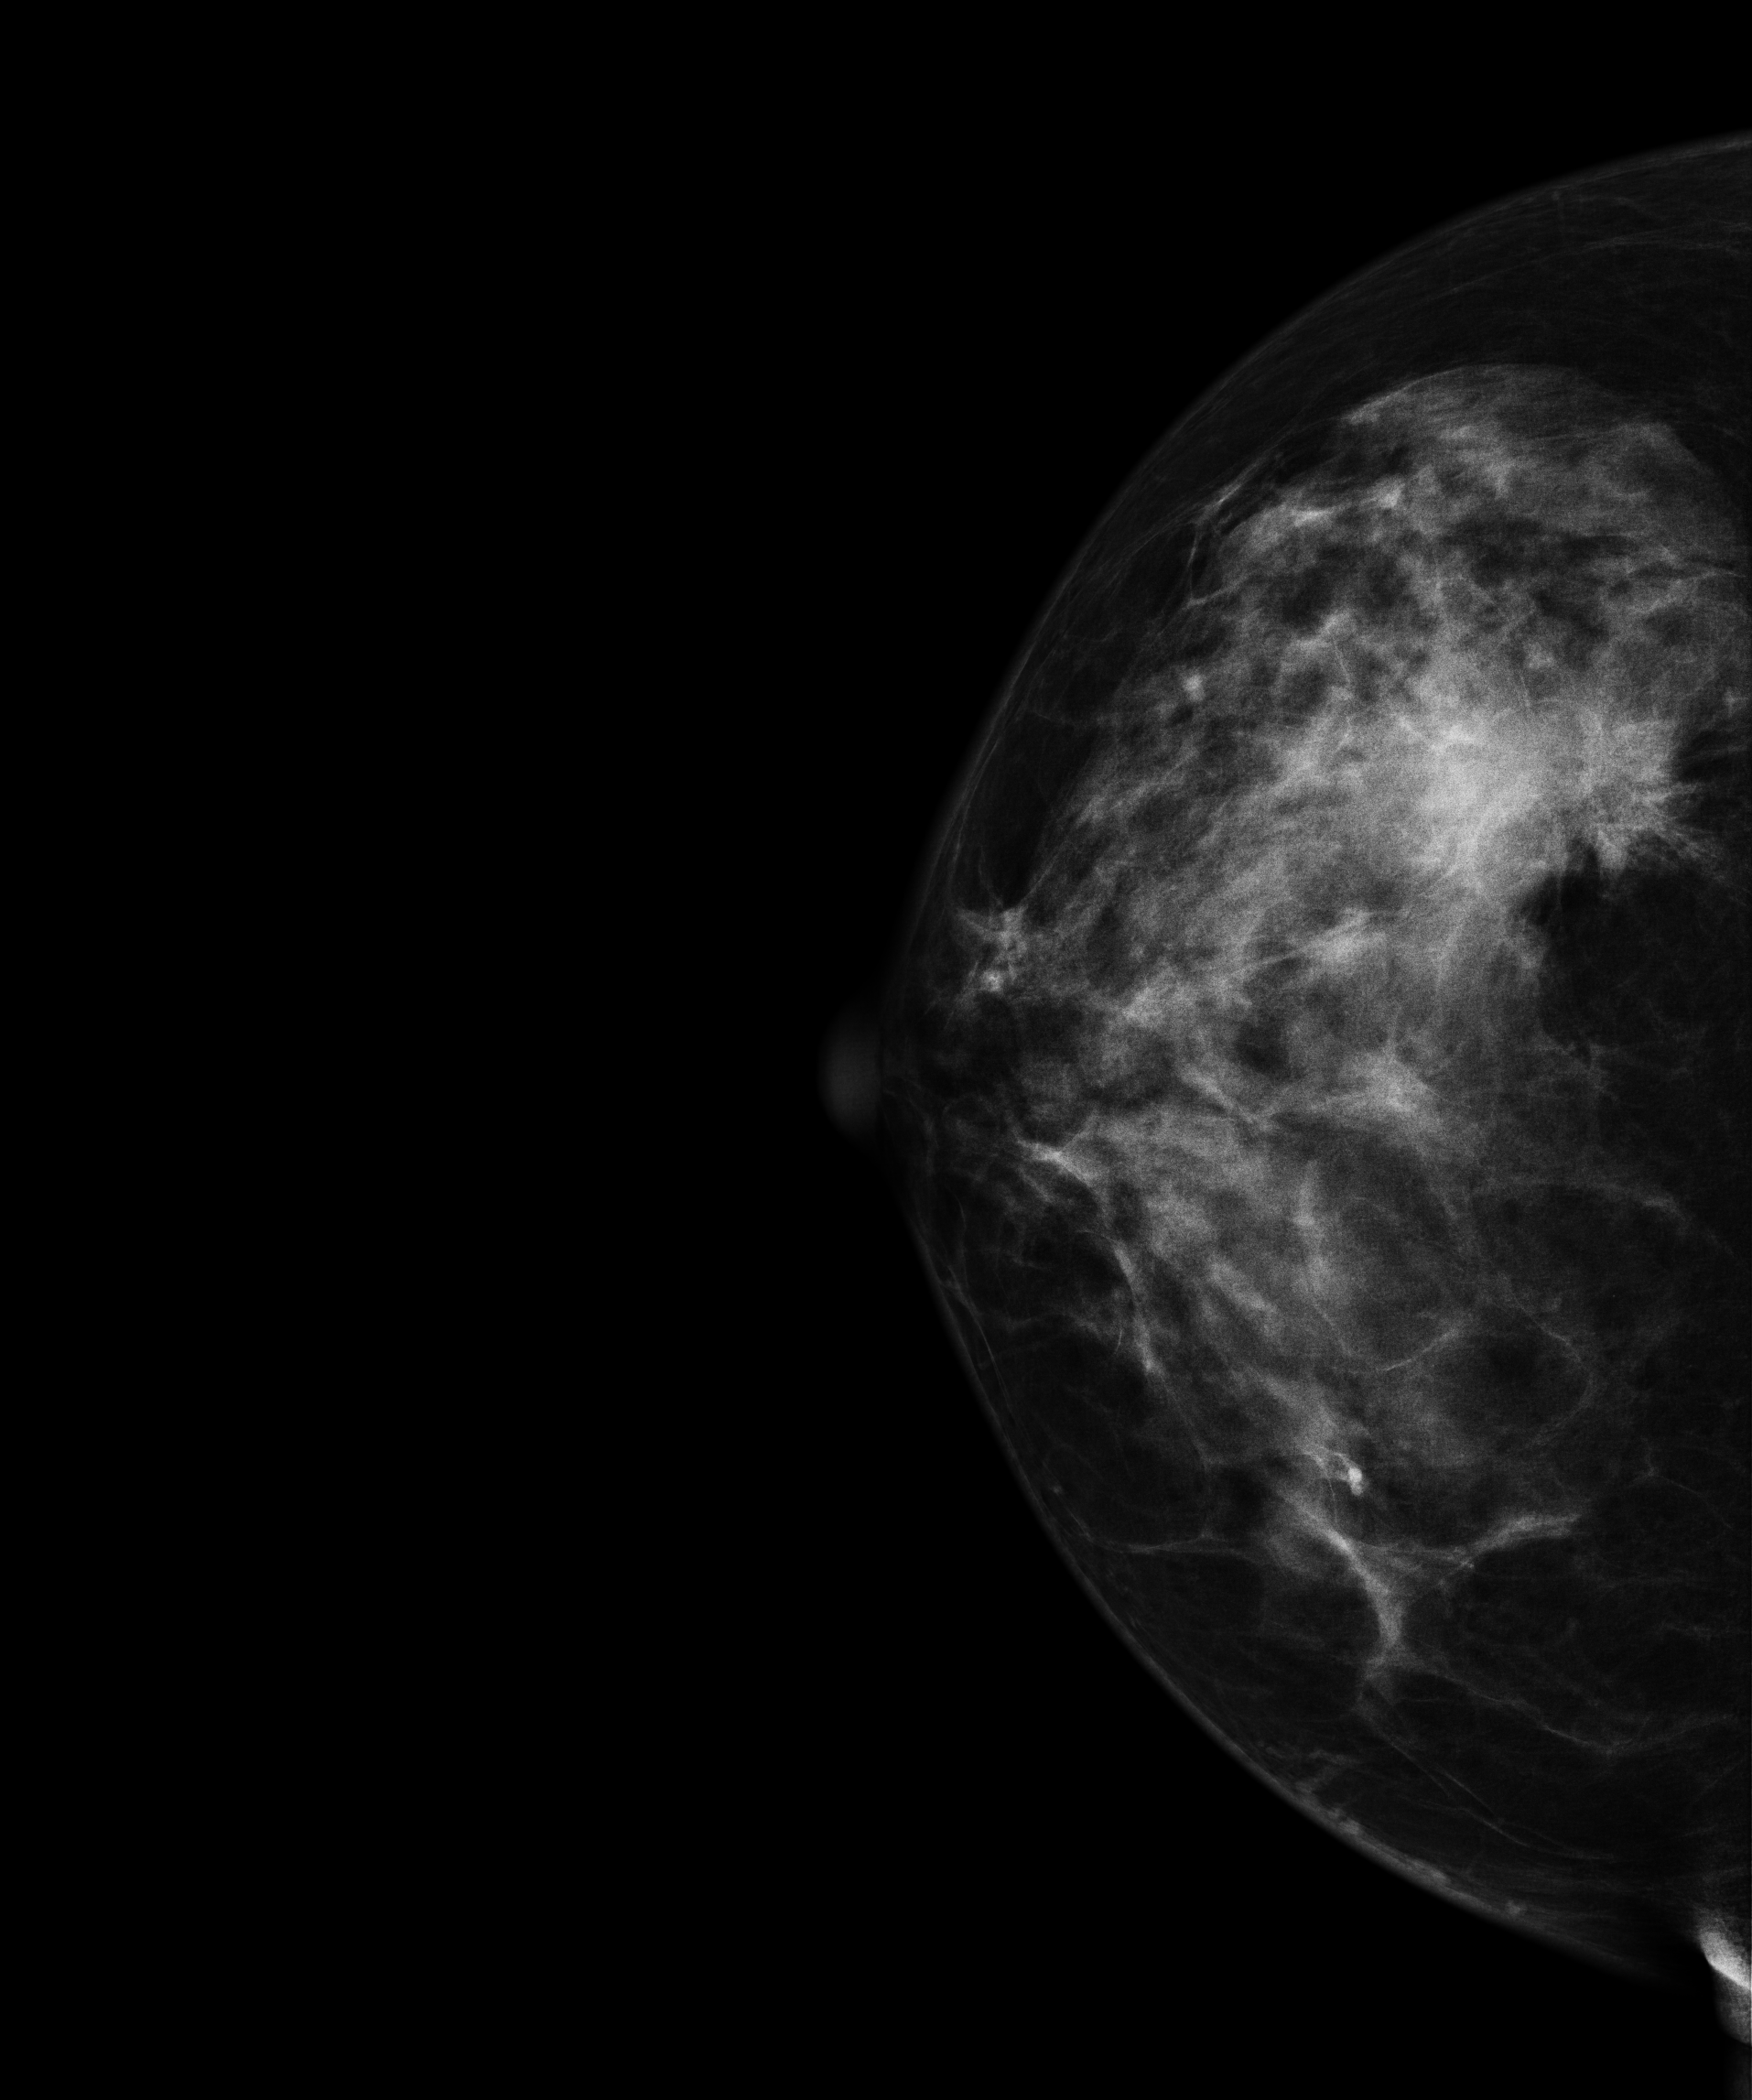
Digital mammography. Right breast, CC projection. Patient age 49.
This breast has a mass and calcifications, biopsy-proven malignant. Molecular subtype: luminal B.